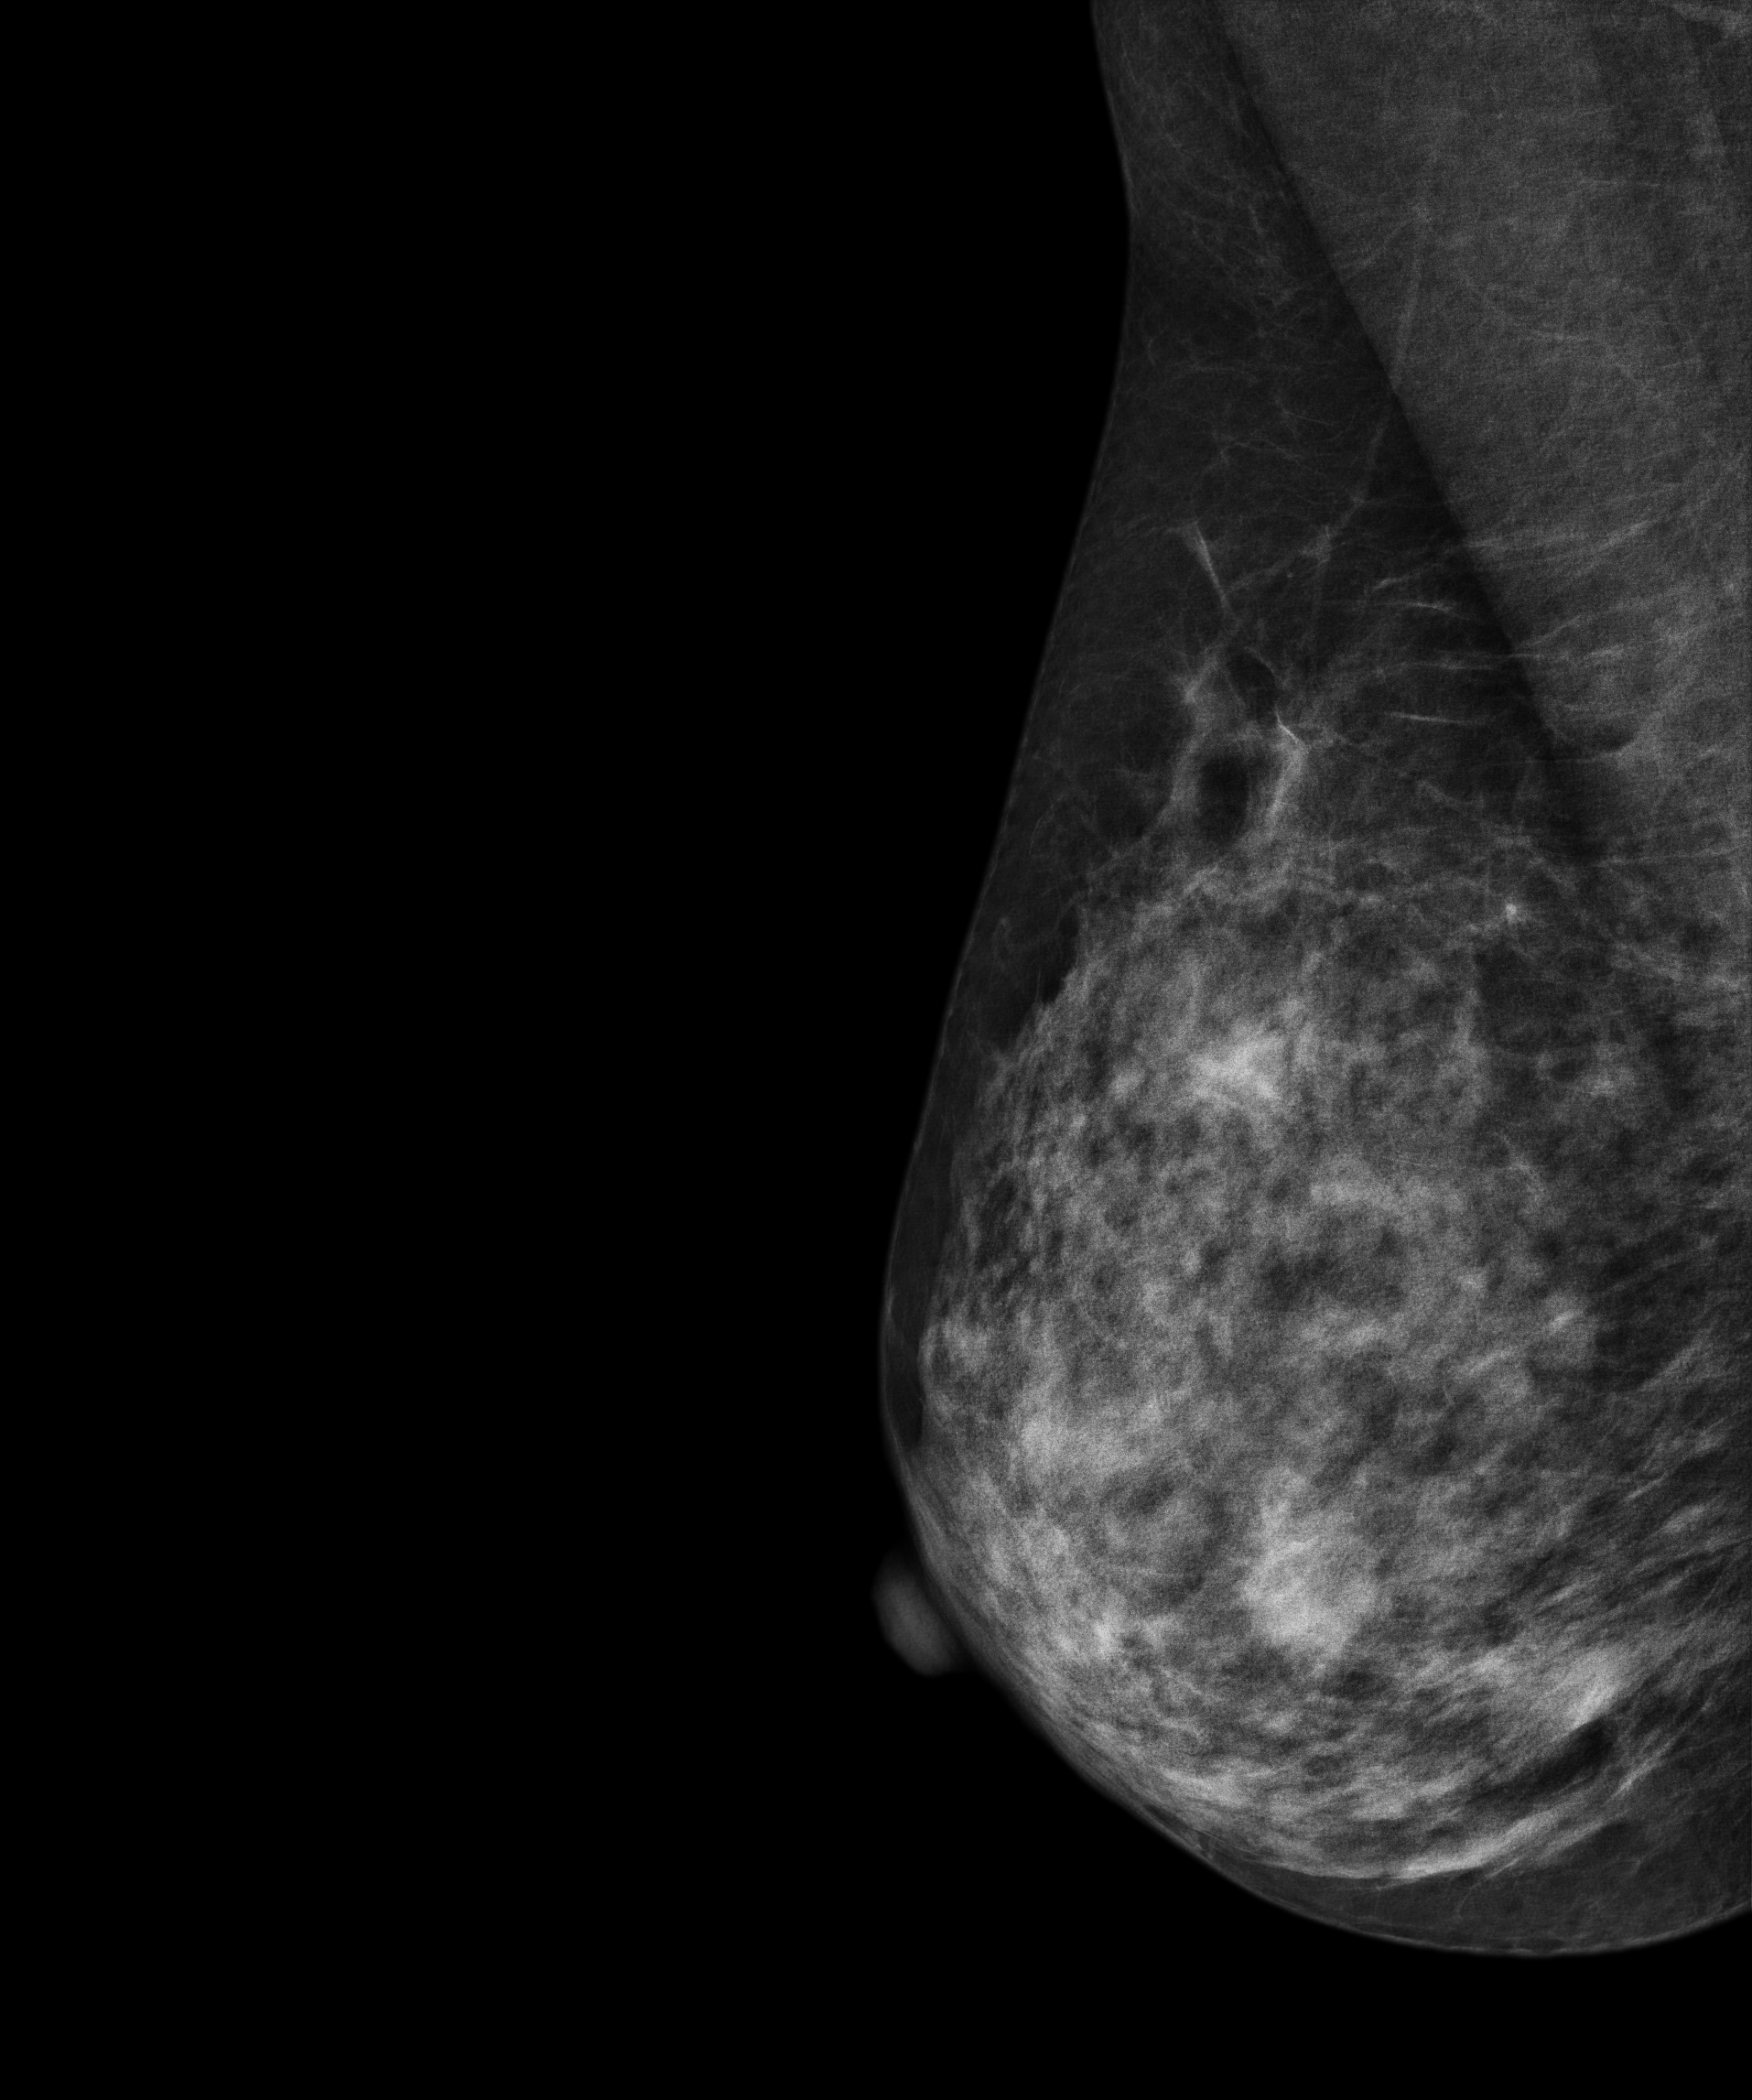
Medio-lateral oblique mammogram of the right breast. 39 y/o patient.
This breast has a mass, biopsy-proven malignant.